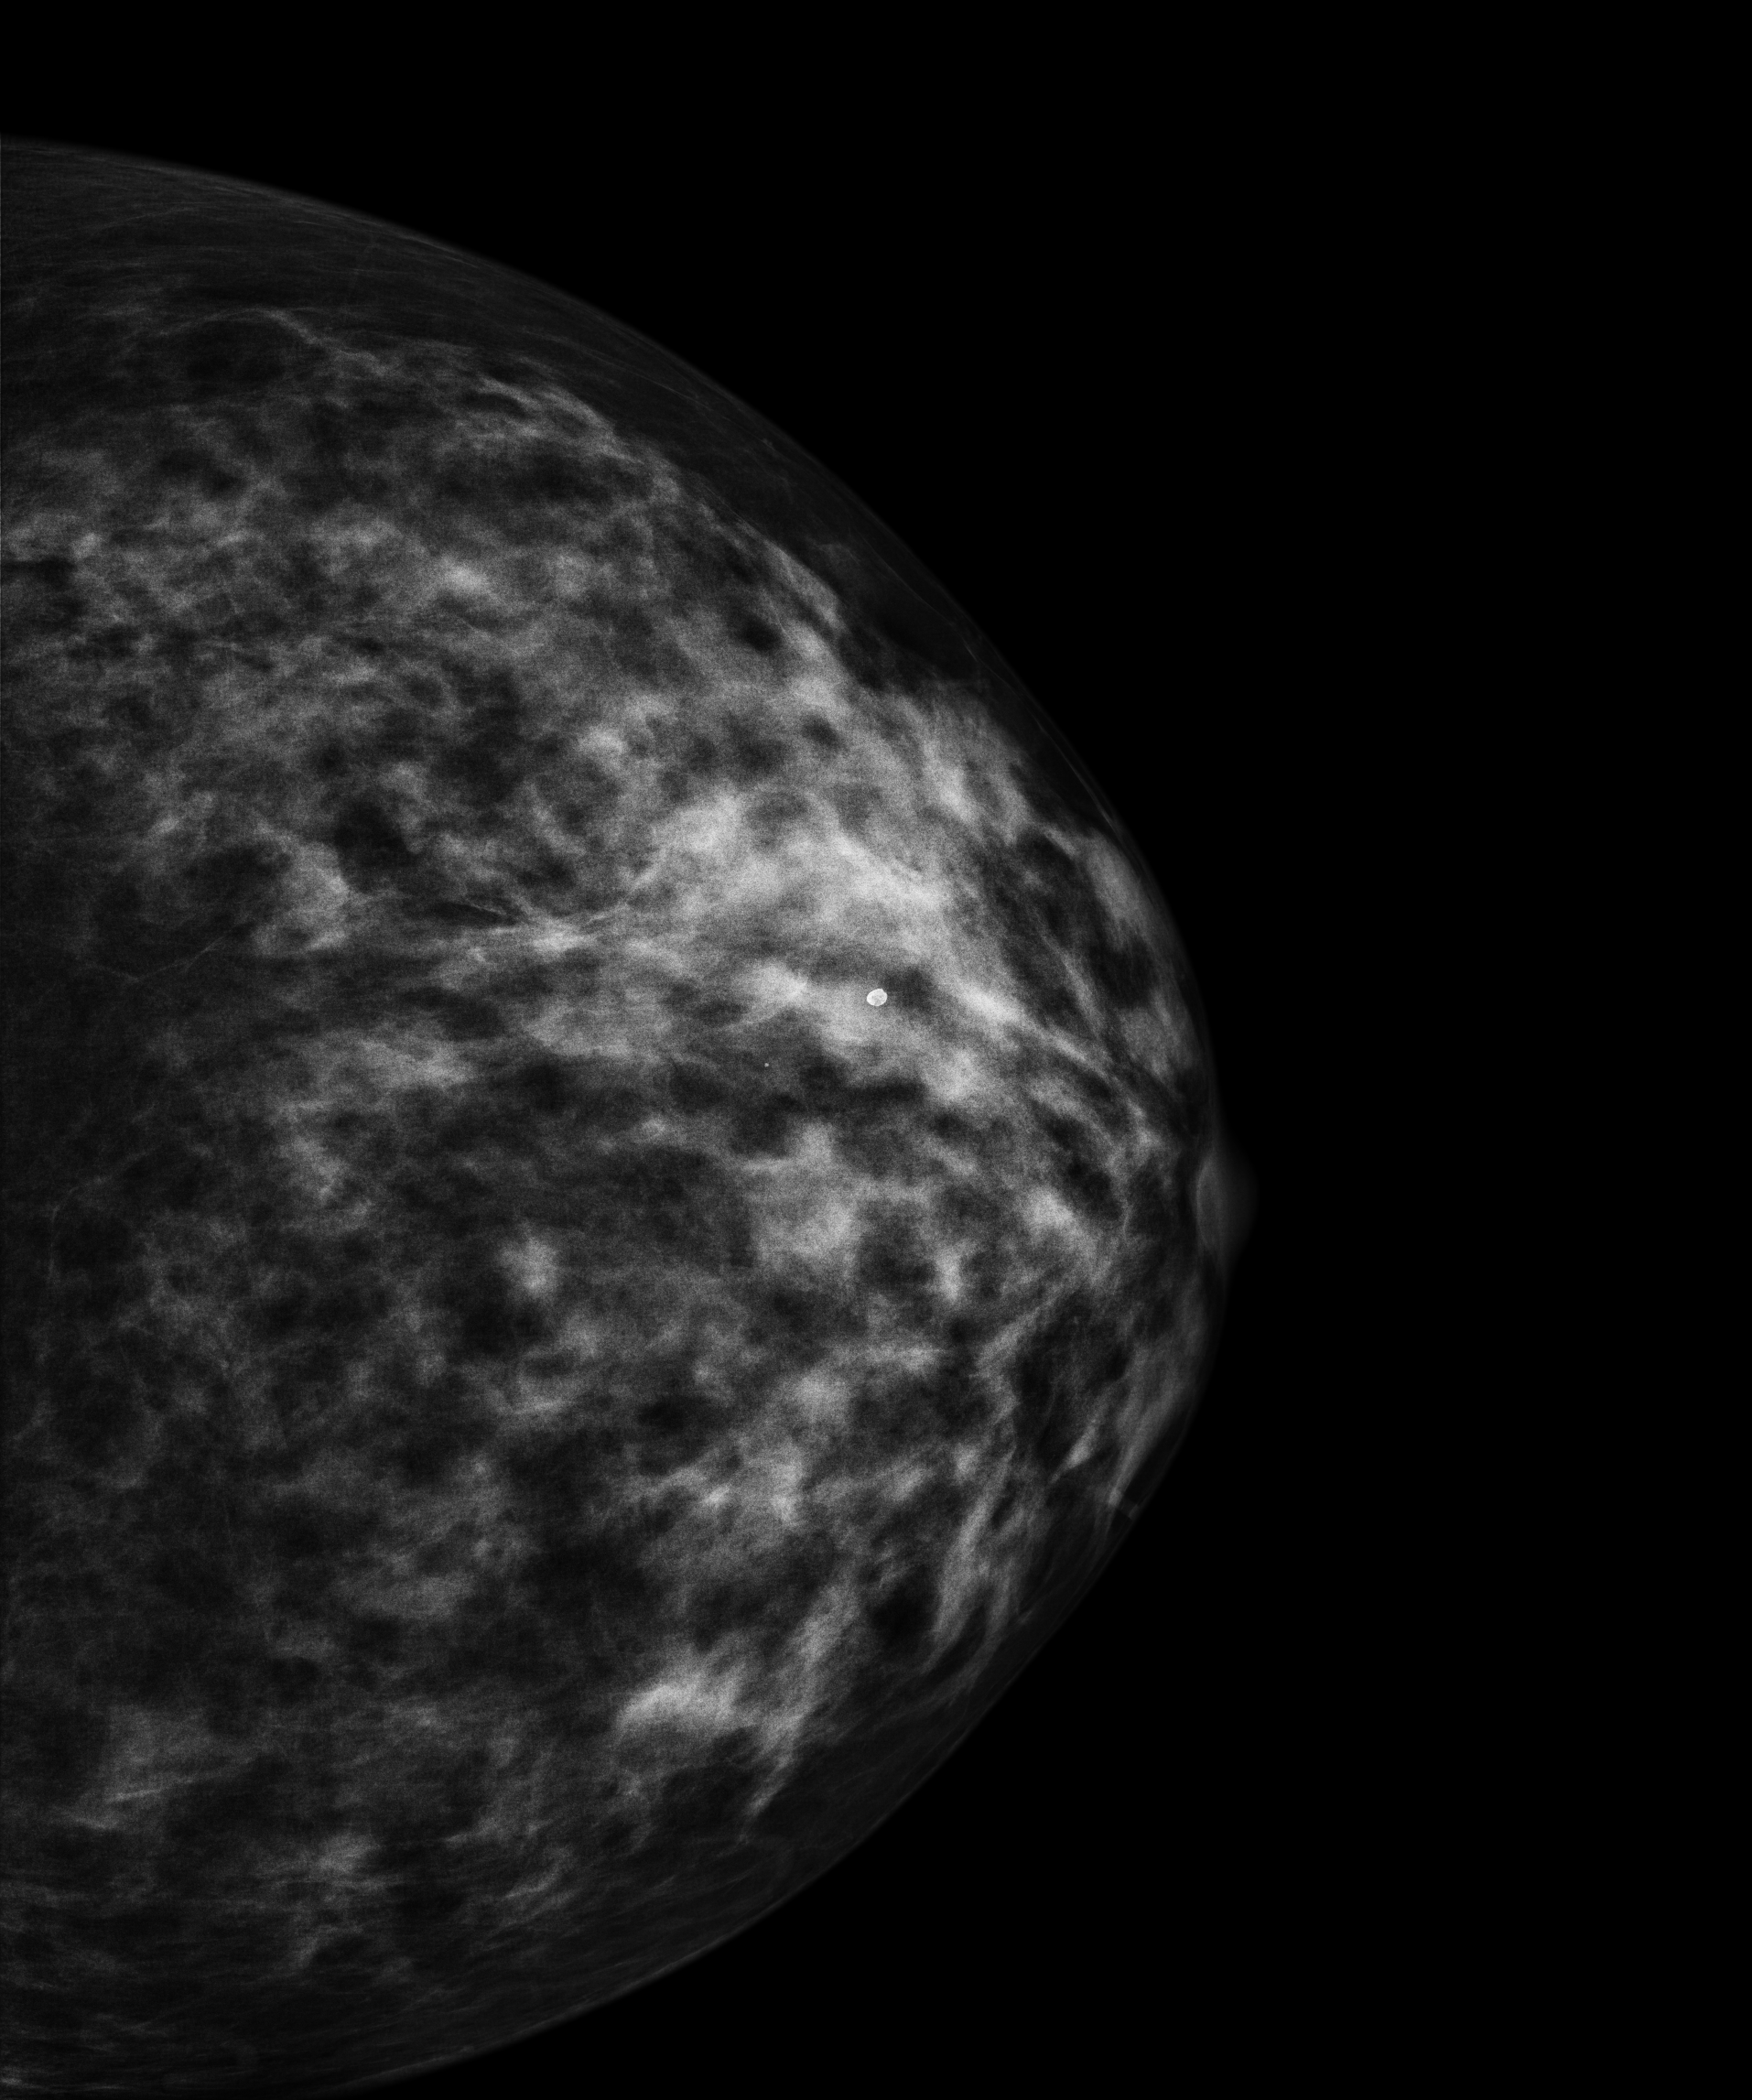
Digital mammography. Left breast, cranio-caudal projection. 51-year-old patient.
Contralateral breast — no documented abnormality on this side.